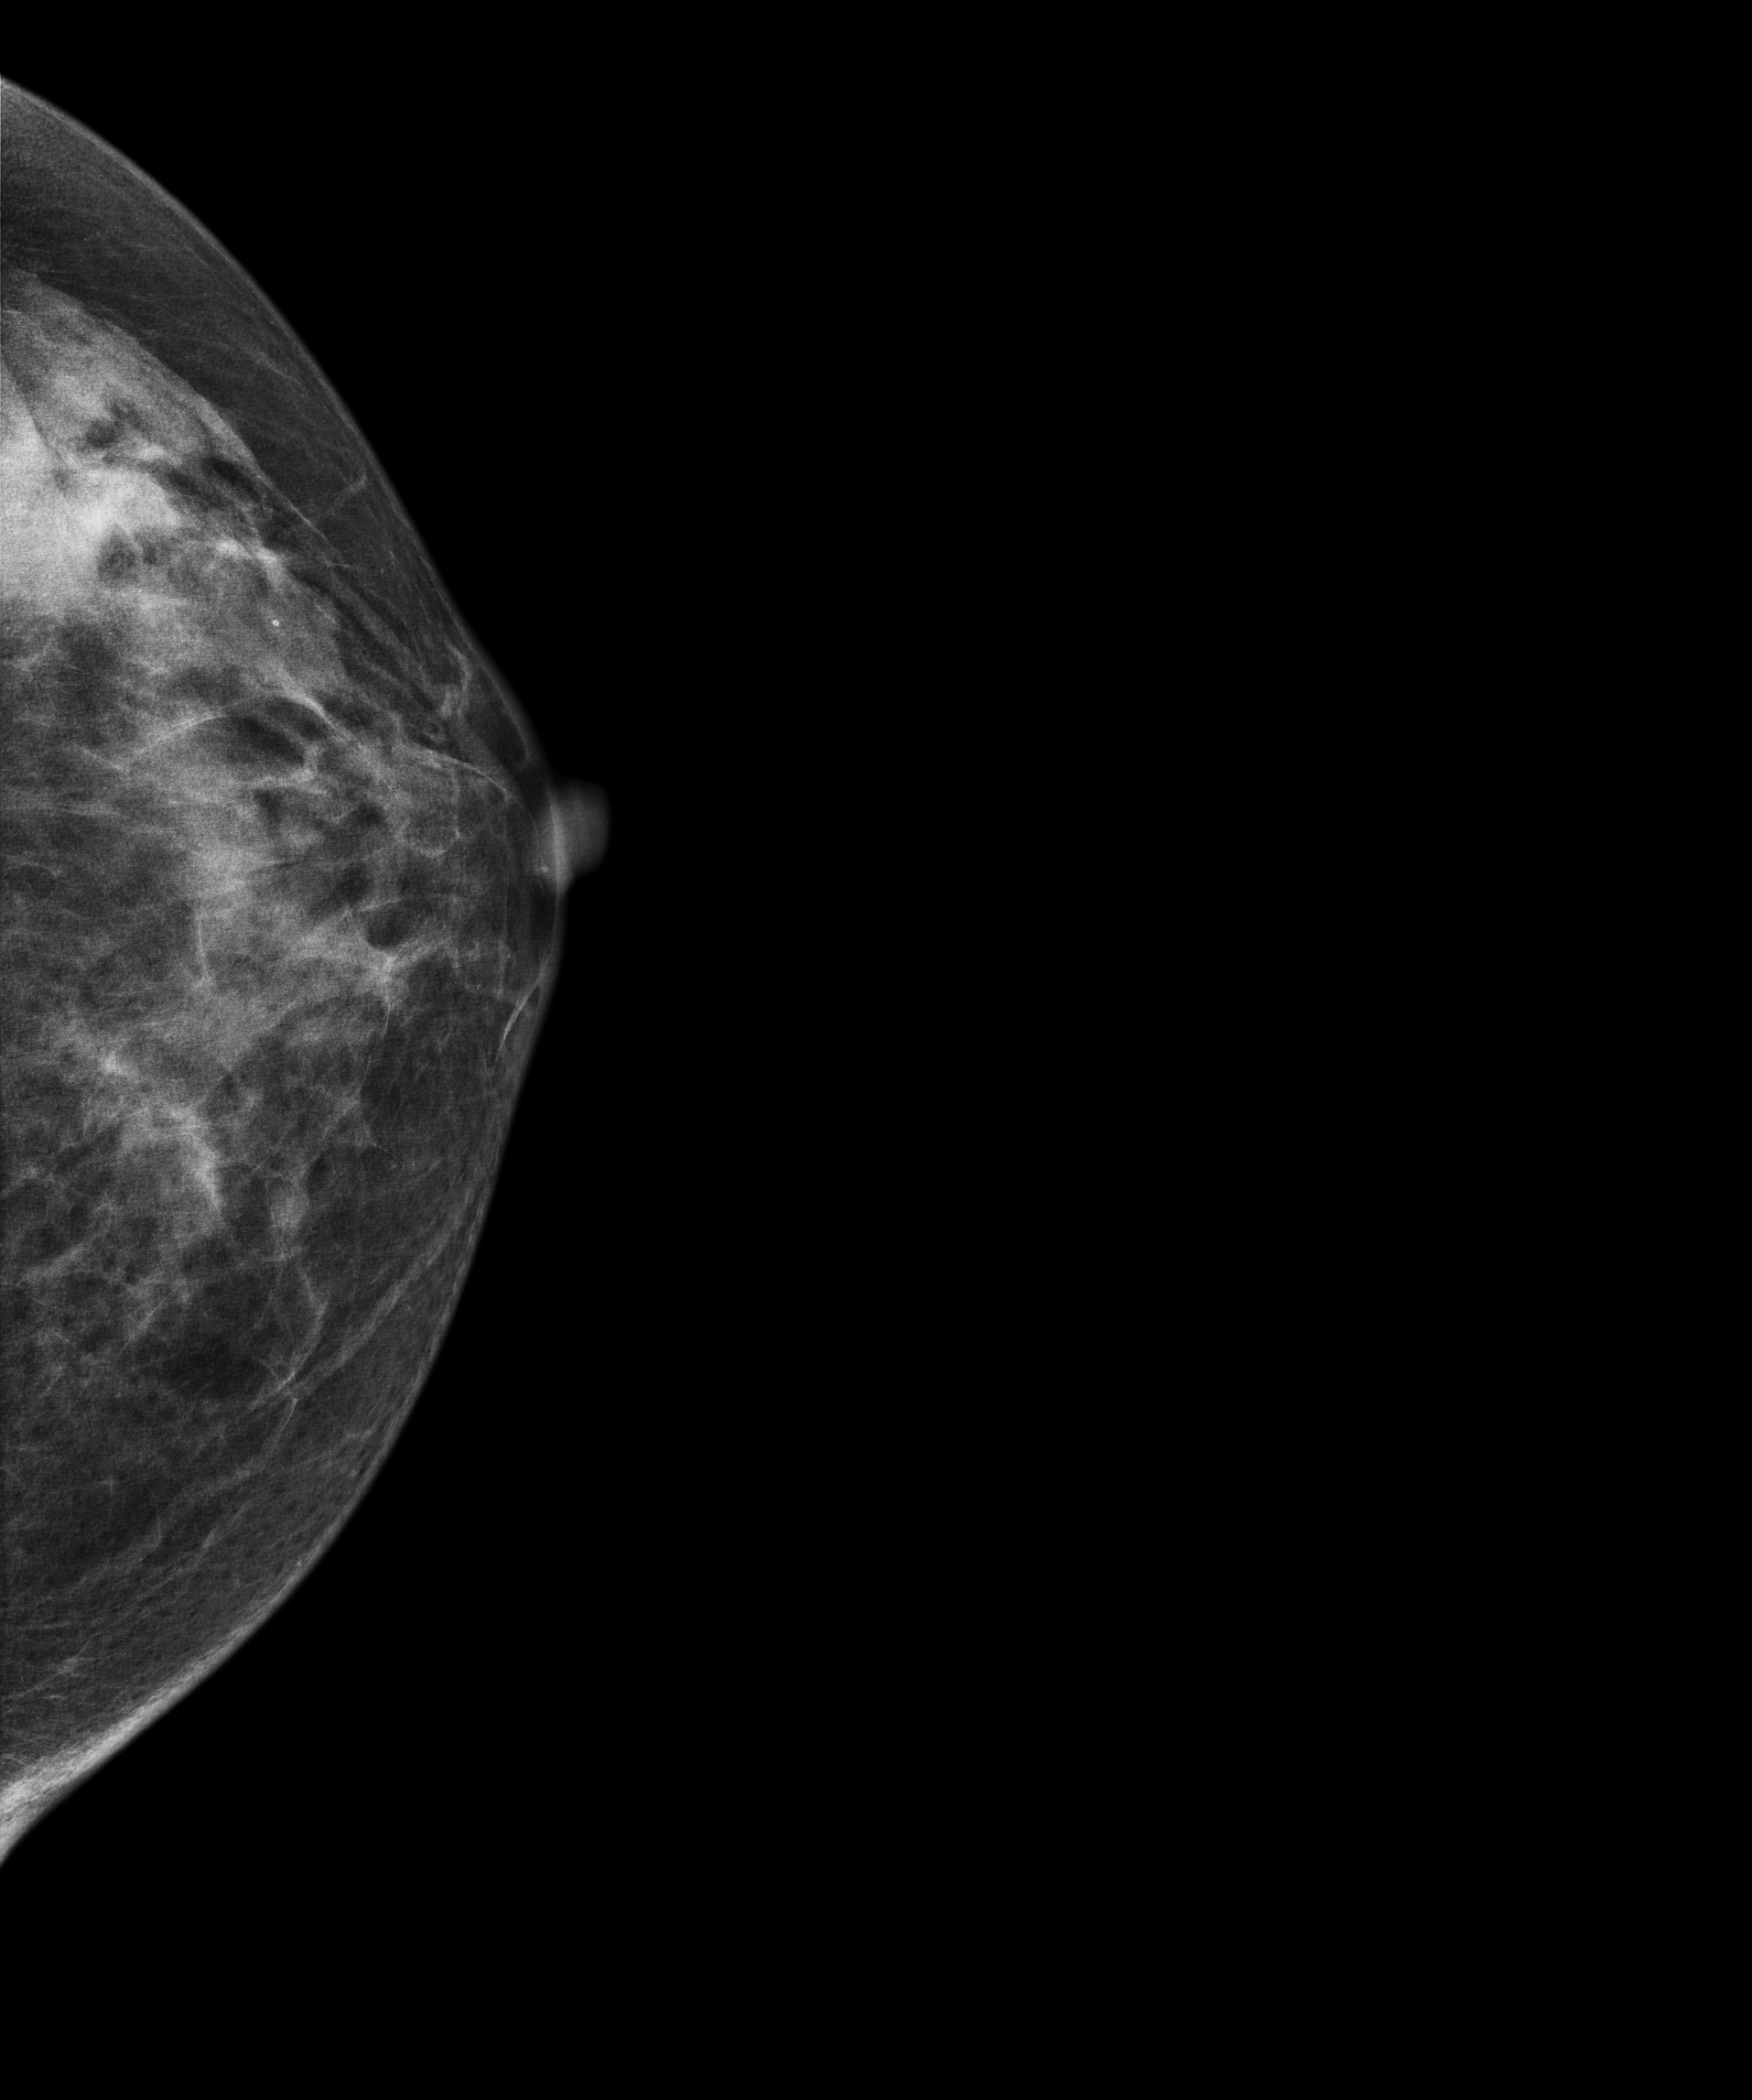
Mammogram — left CC. 50-year-old patient.
This breast has a mass, biopsy-confirmed malignant. Molecular subtype: HER2-enriched.